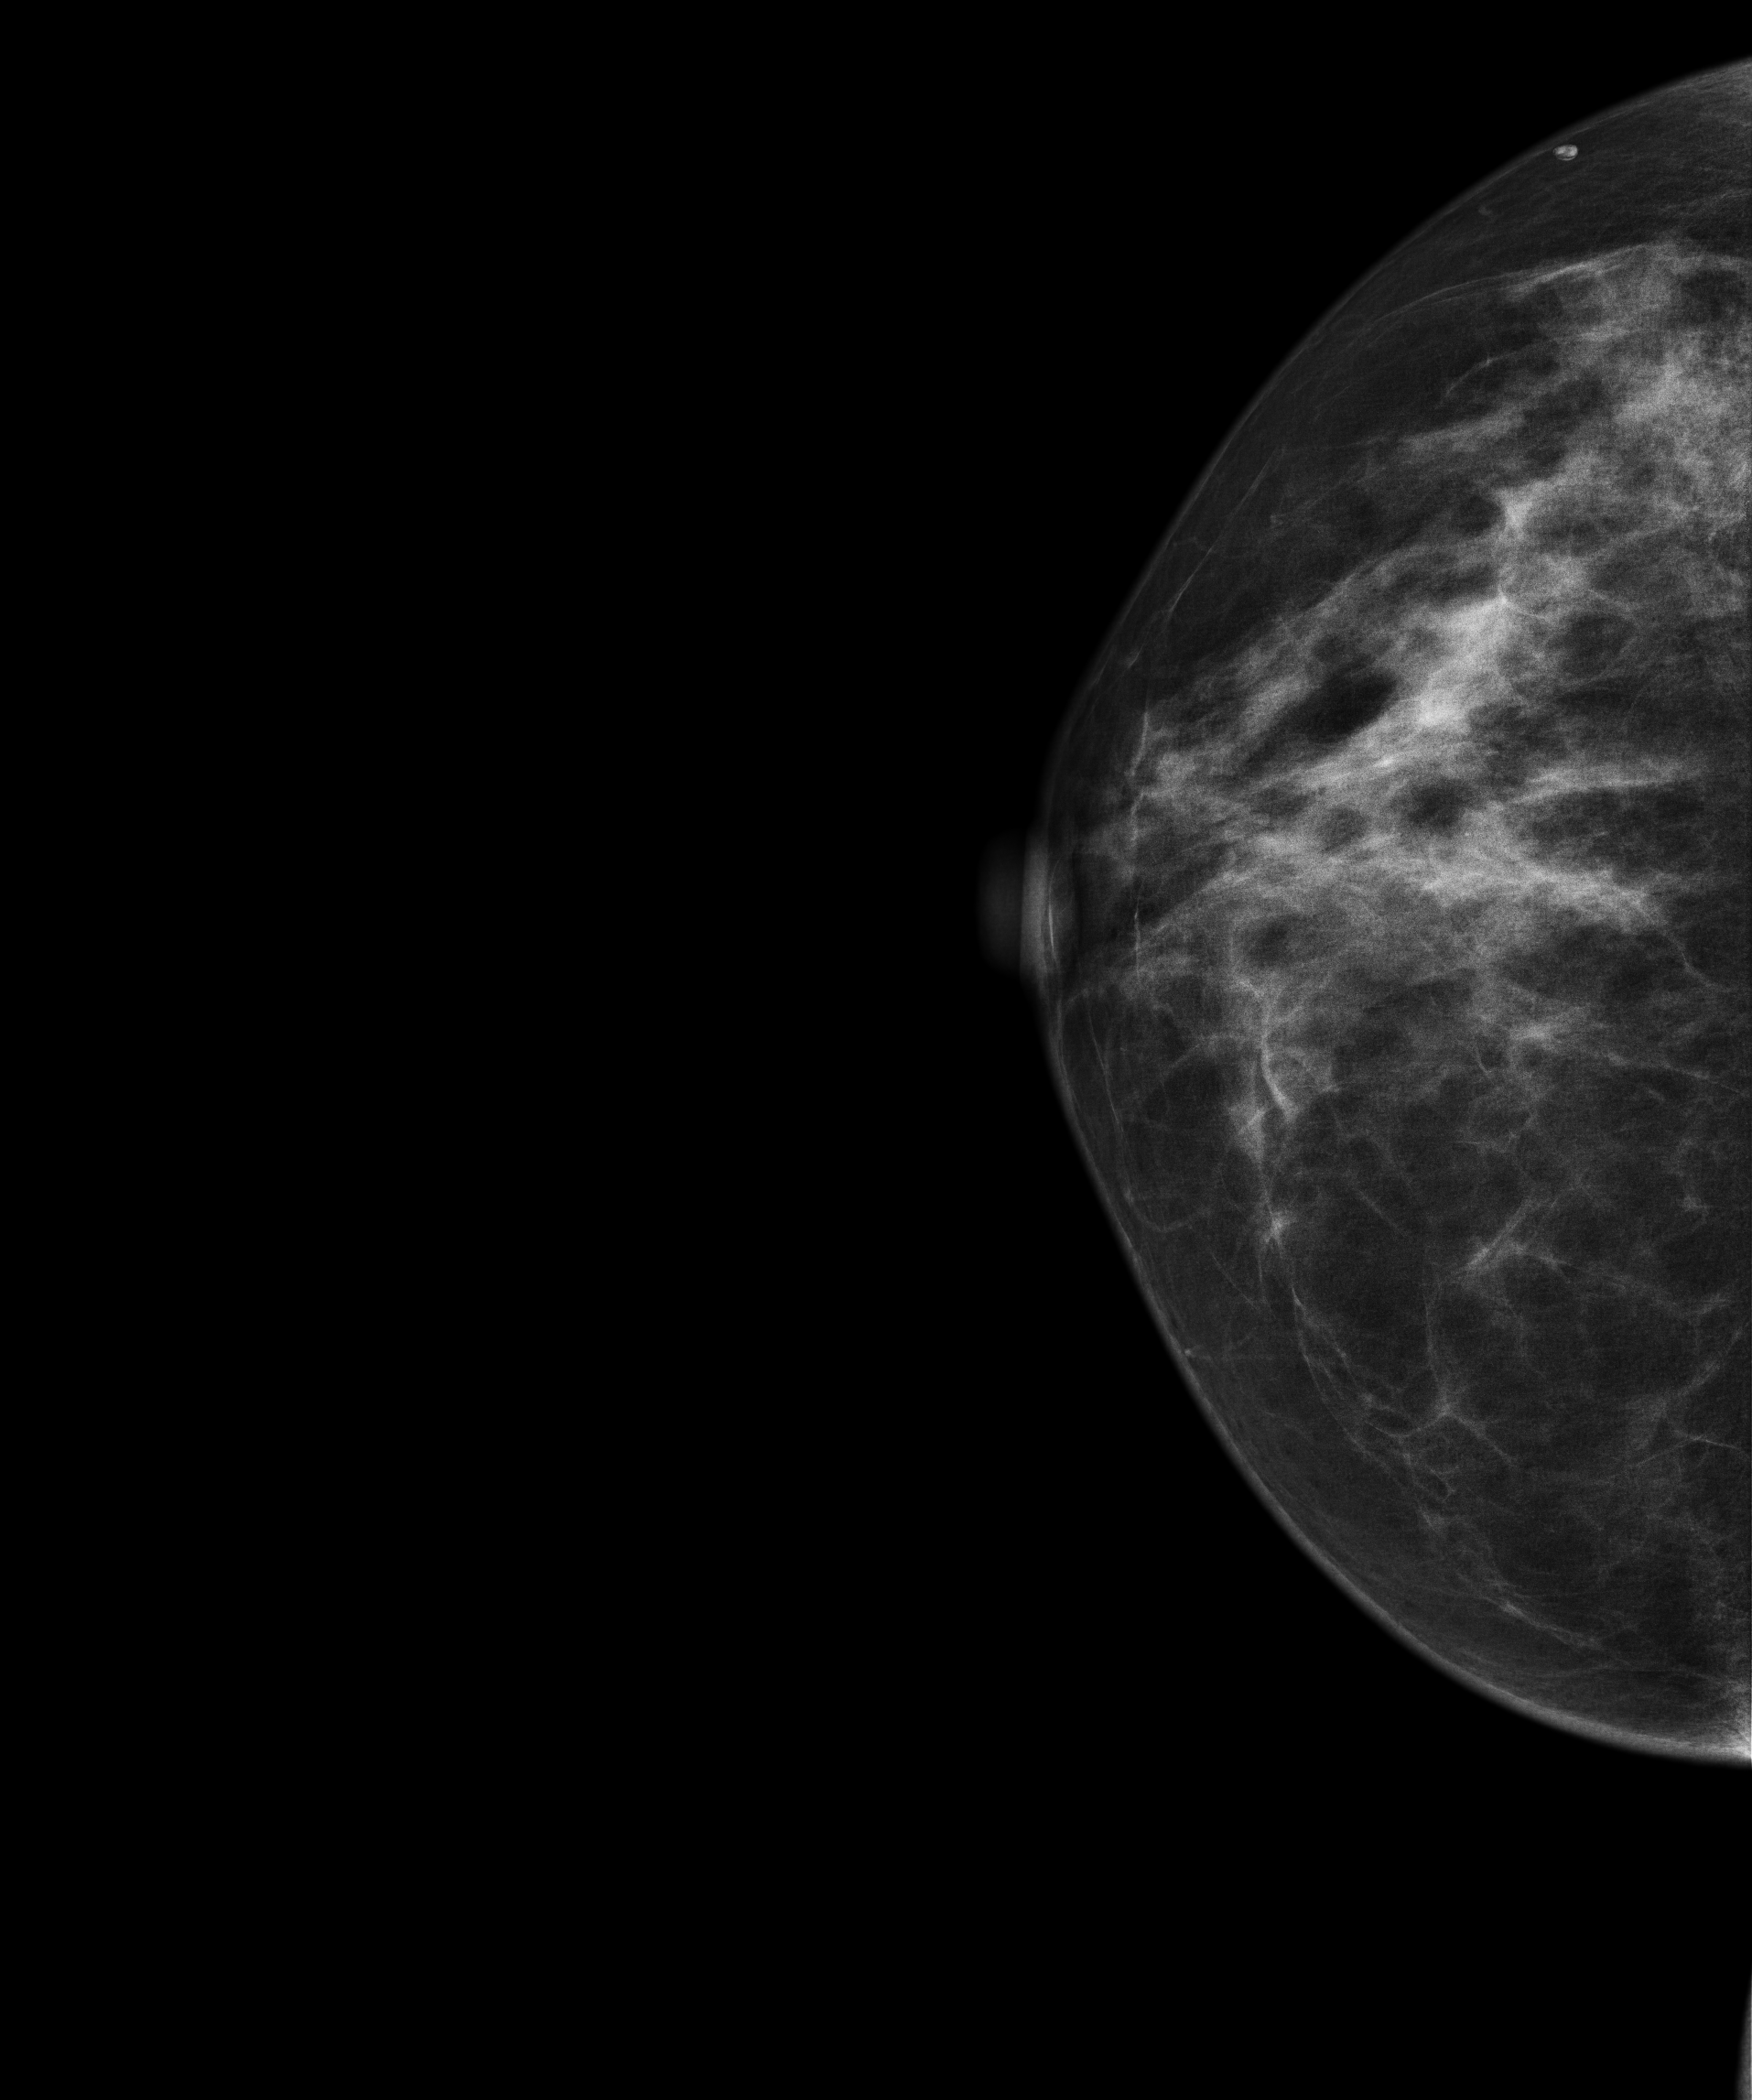
Right-breast mammogram, CC. 54-year-old patient.
Contralateral breast — no documented abnormality on this side.